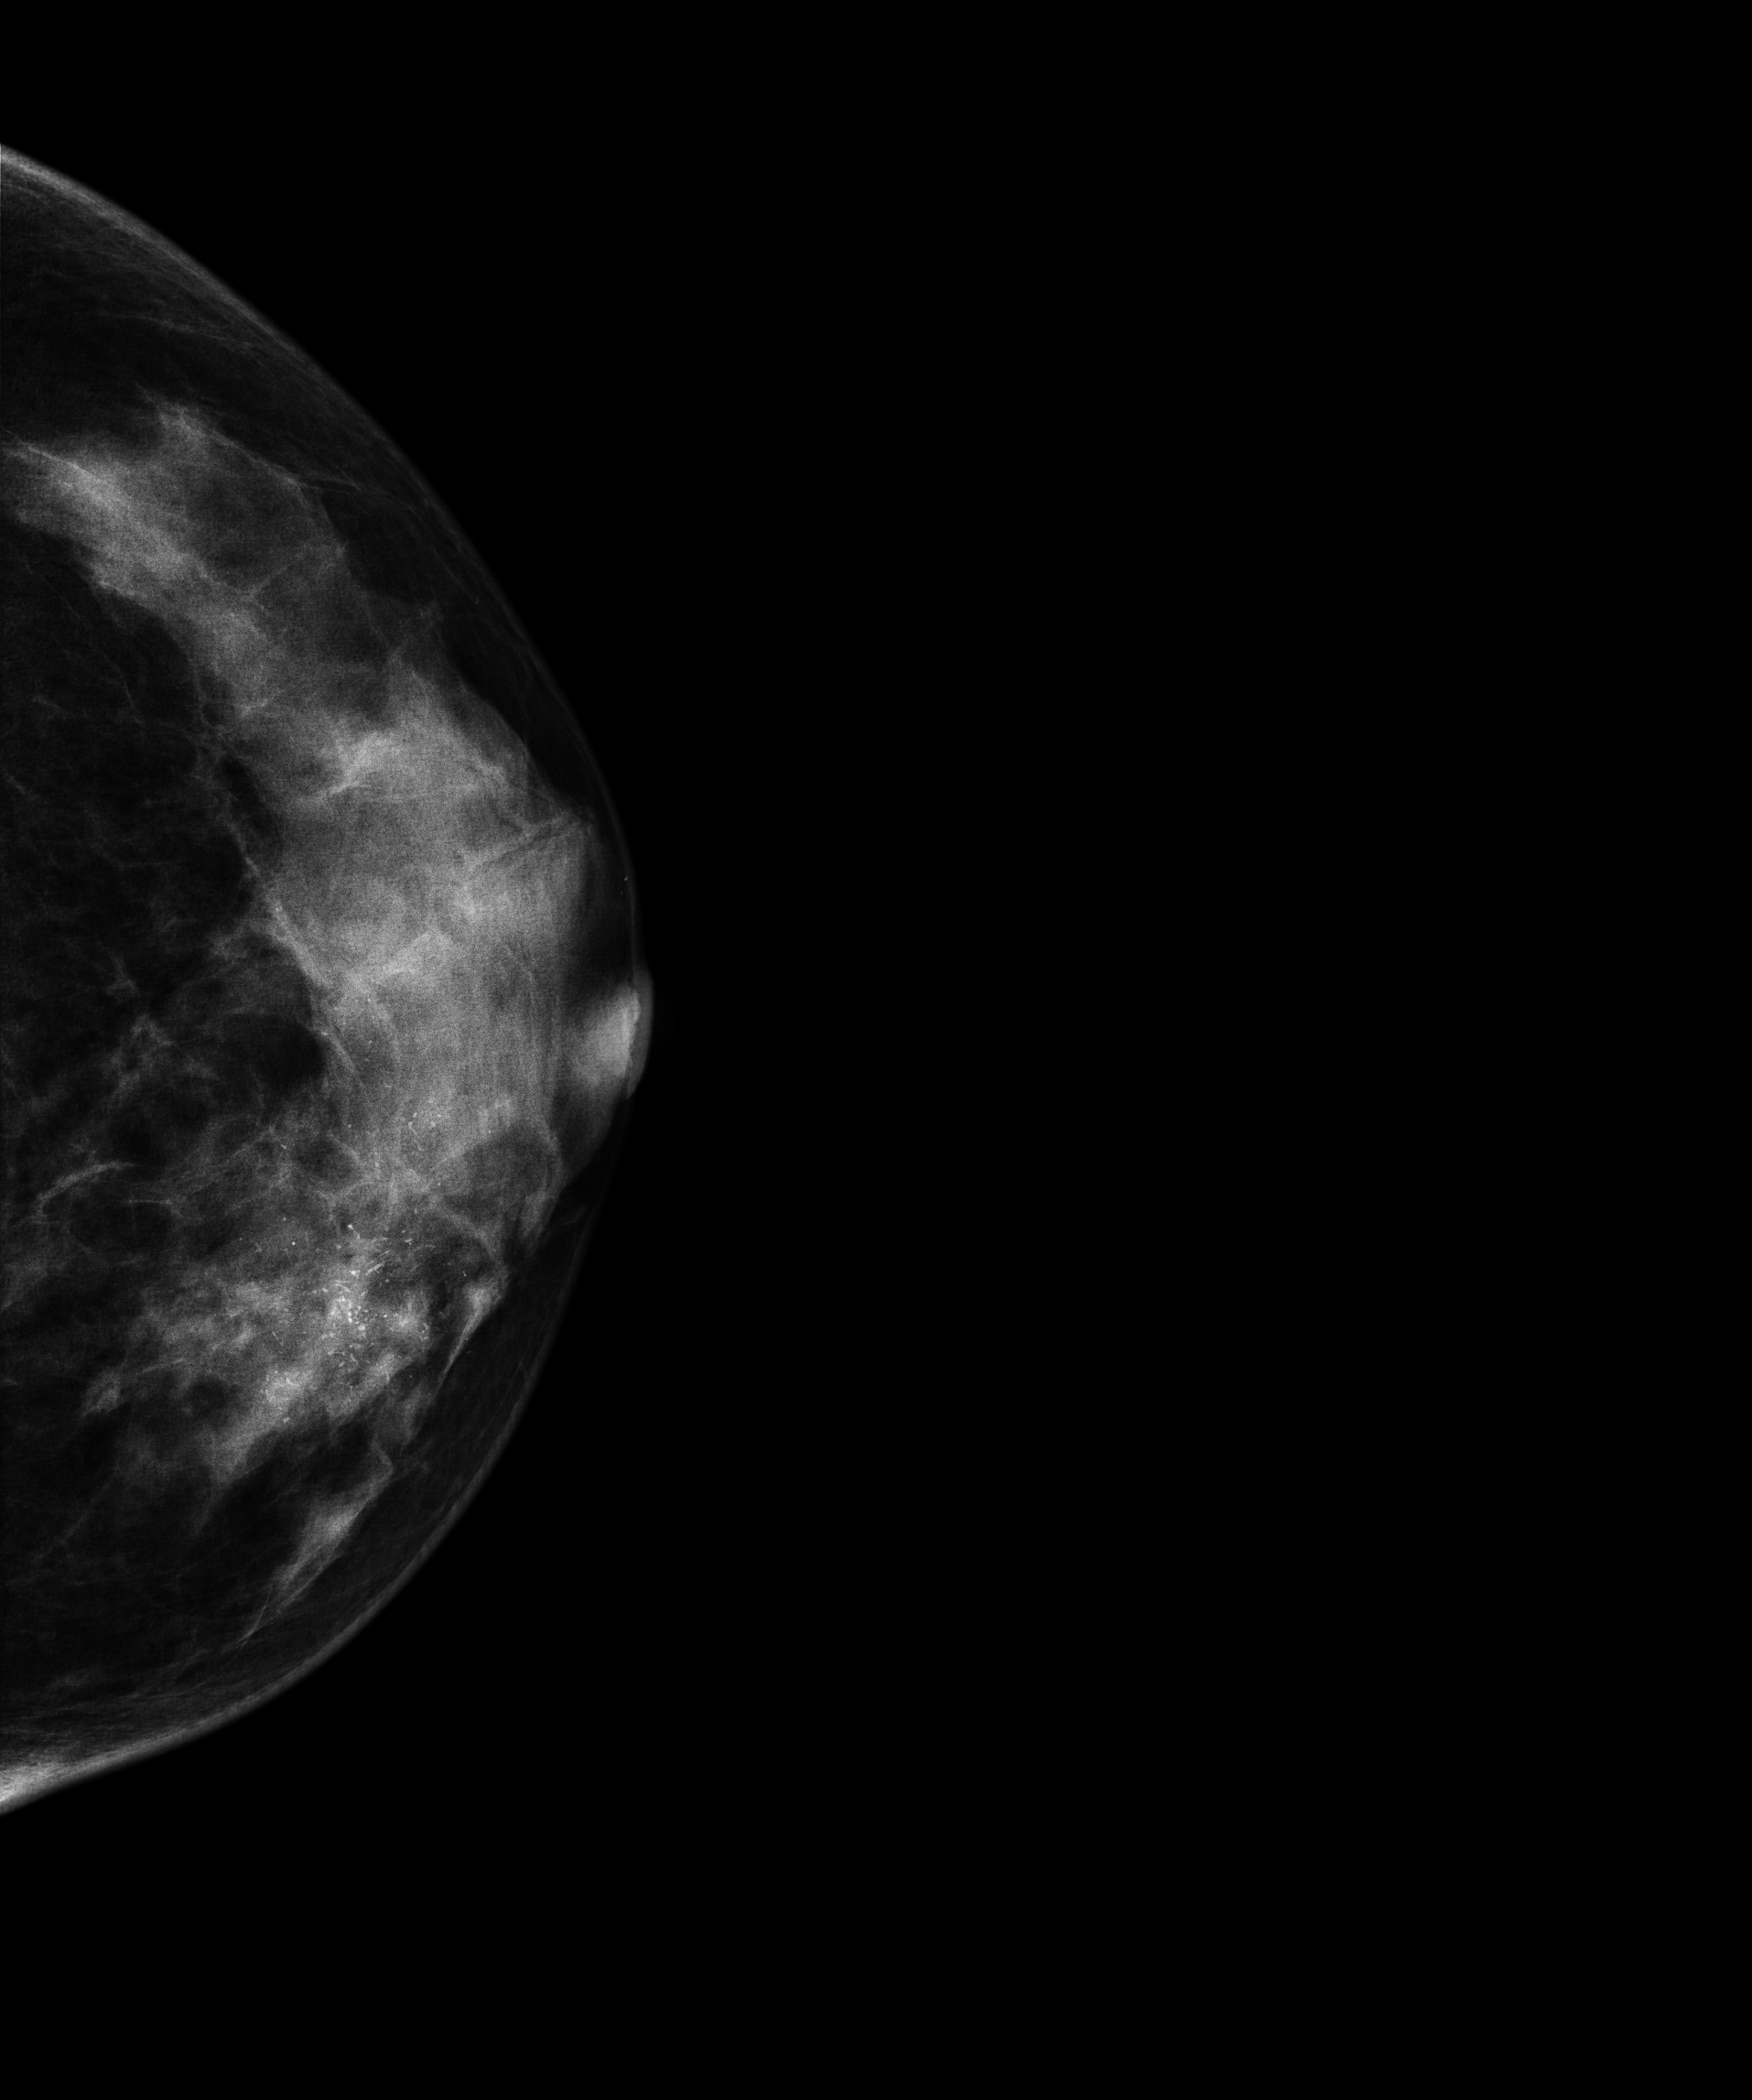
Digital mammography. Left breast, cranio-caudal projection. Patient age 32.
This breast has calcifications, biopsy-confirmed malignant. Molecular subtype: HER2-enriched.